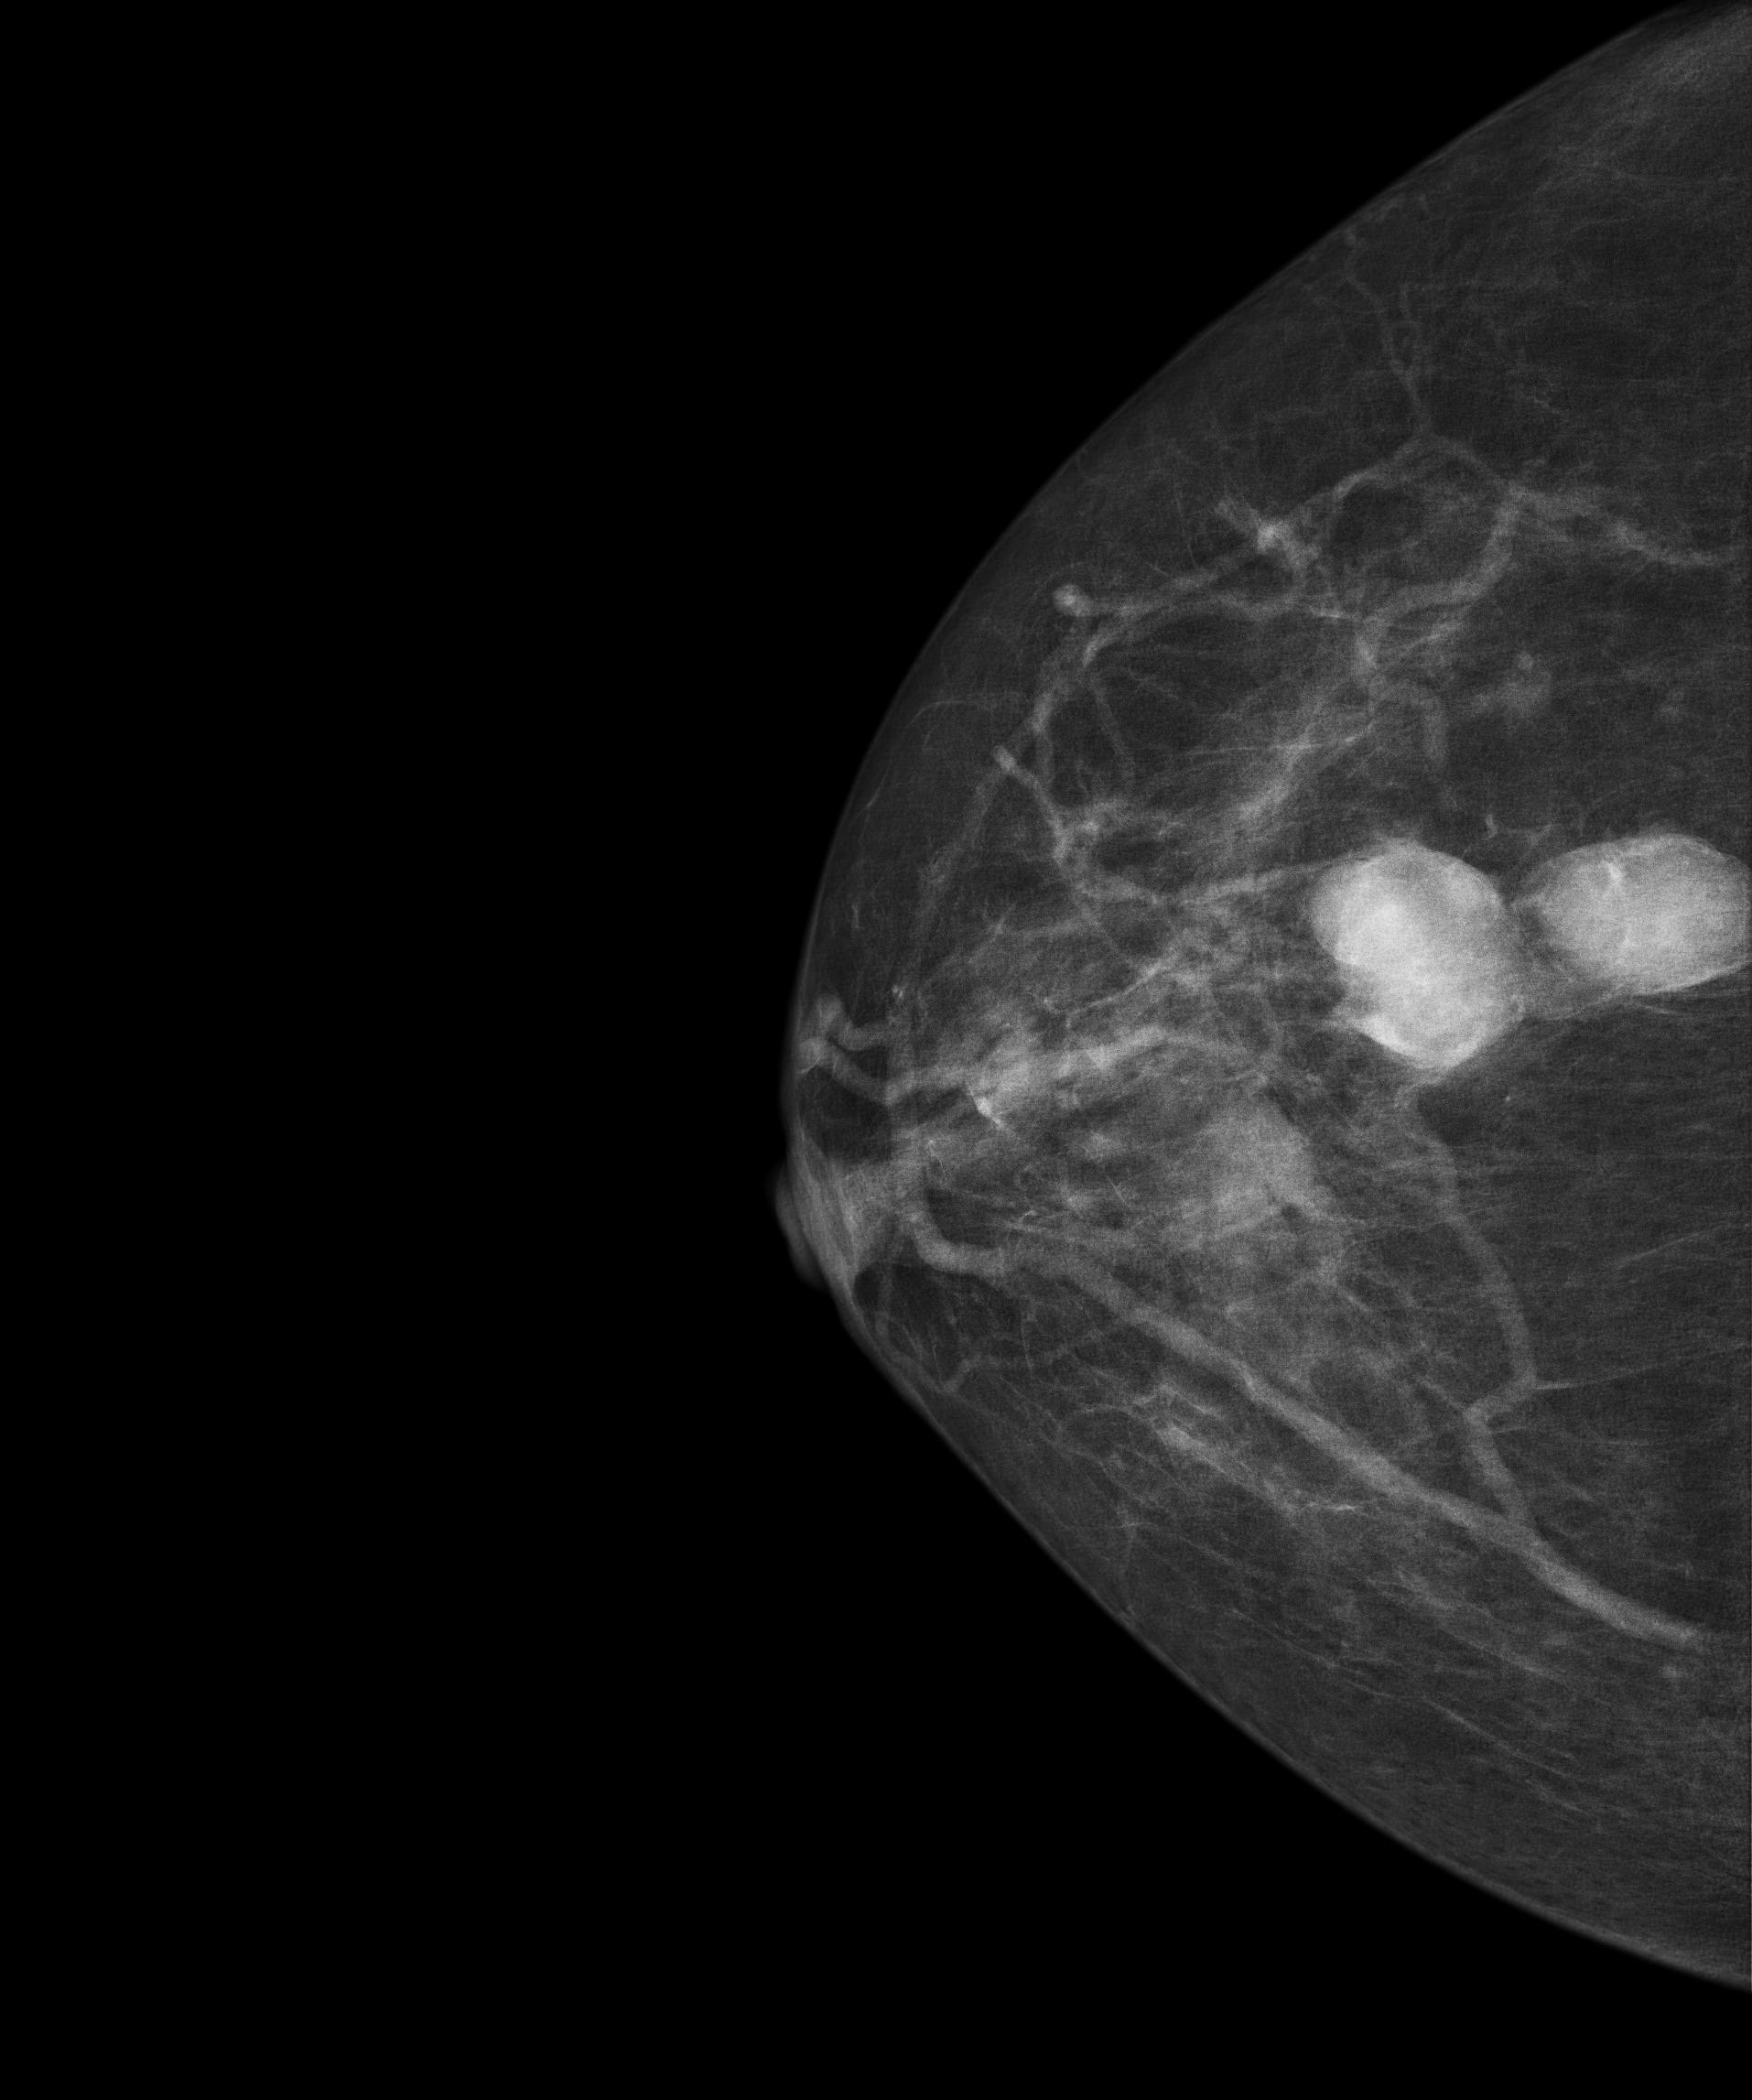
Right-breast mammogram, cranio-caudal. 85-year-old patient.
This breast has a mass, histologically confirmed malignant. Molecular subtype: luminal B.